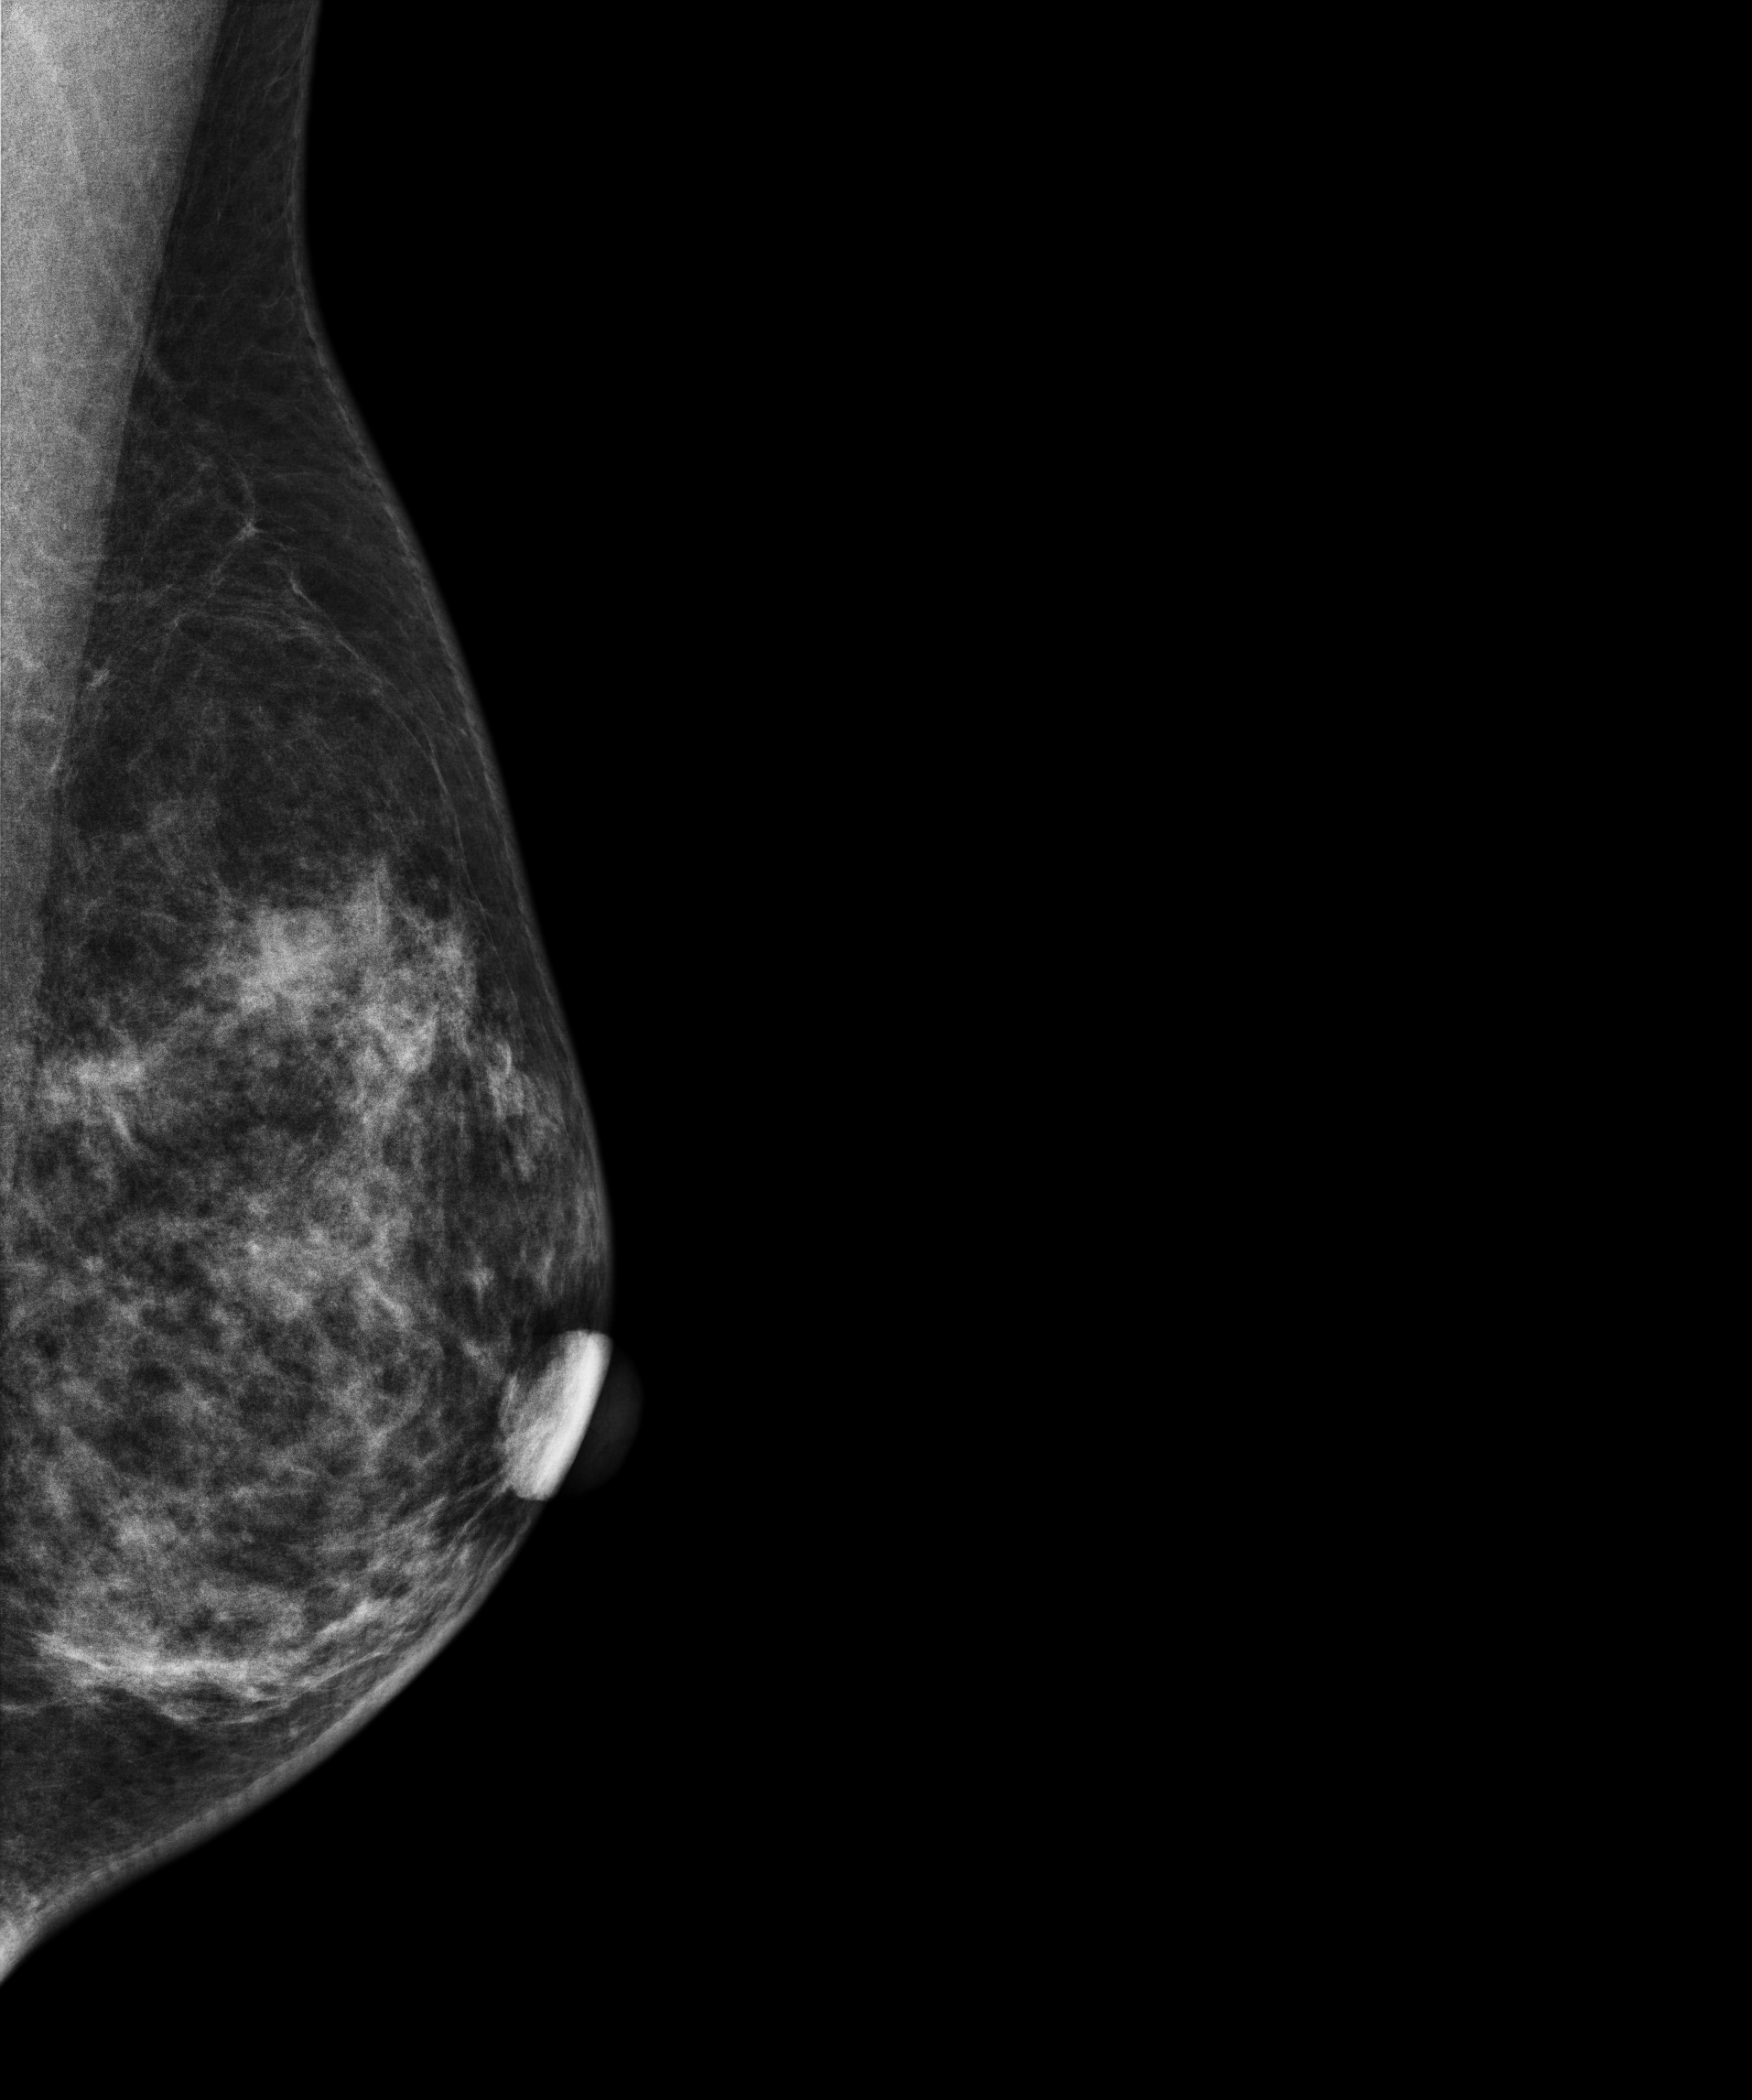
Left-breast mammogram, MLO. Patient age 48.
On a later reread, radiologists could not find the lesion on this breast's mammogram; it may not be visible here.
This breast has a mass, biopsy-proven benign.